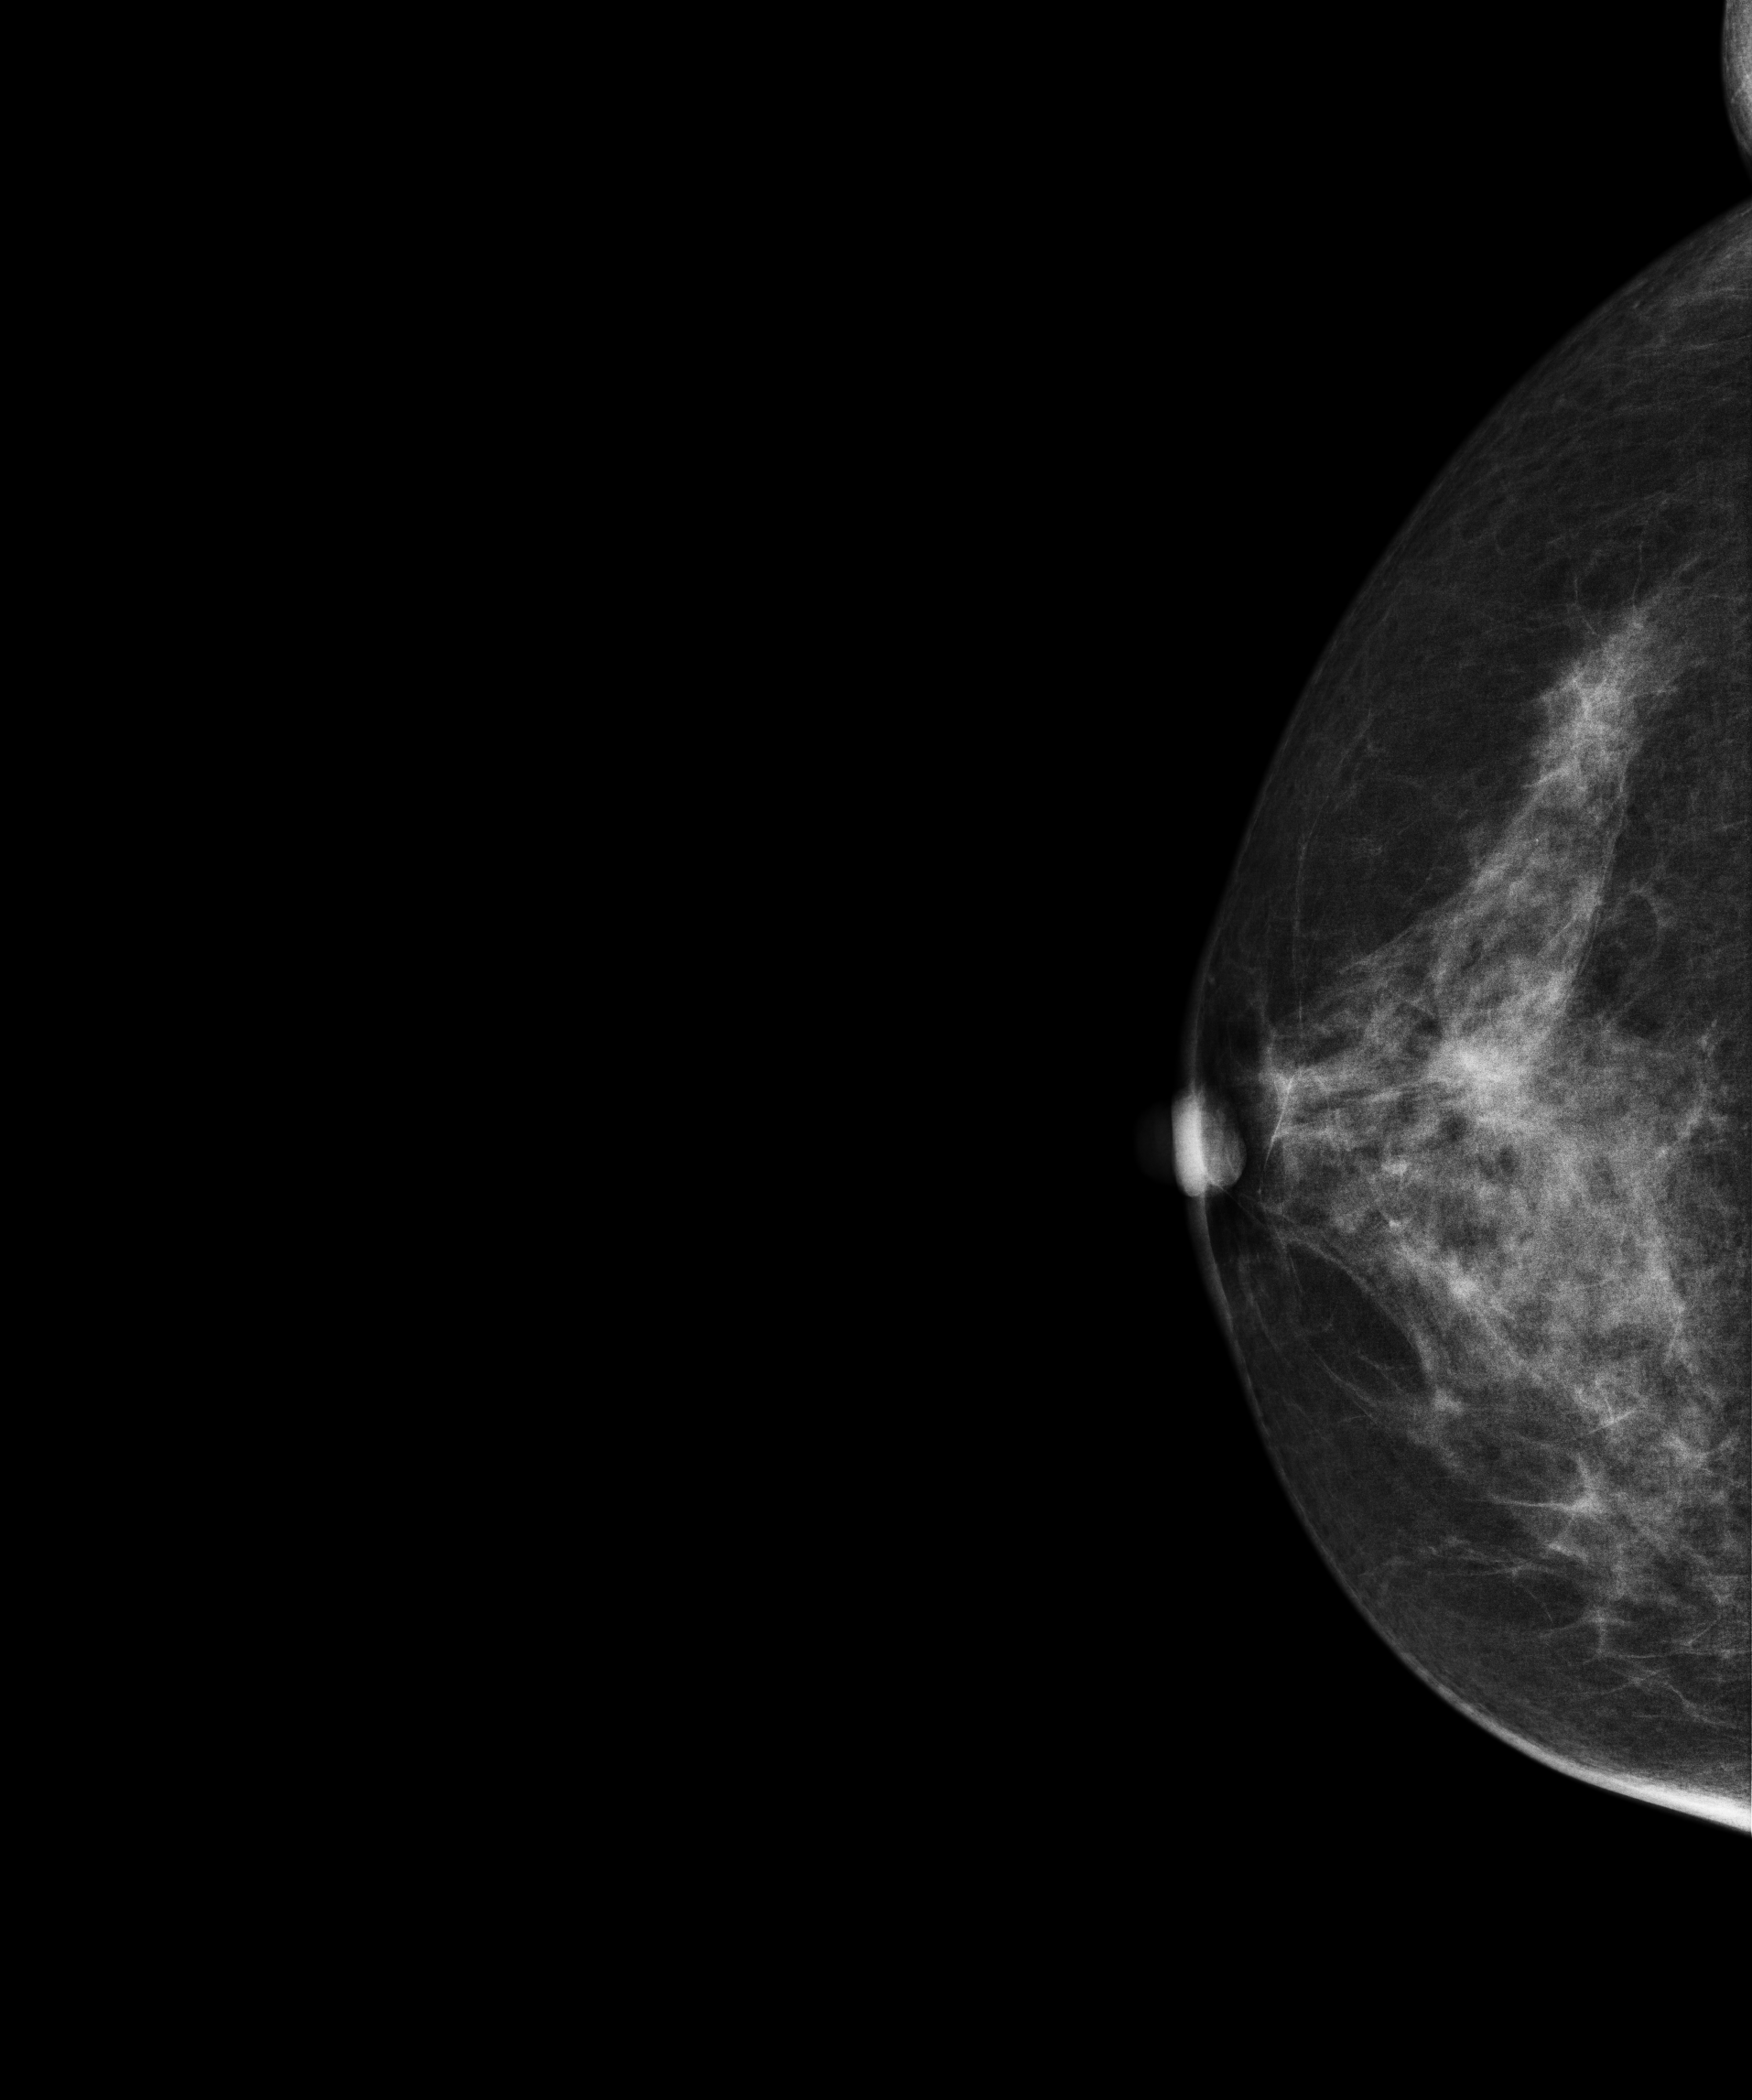
Cranio-caudal mammogram of the right breast. Patient age 53.
This breast has a mass, histologically confirmed malignant. Molecular subtype: luminal B.